Digital mammography. Left breast, CC projection. 36 y/o patient.
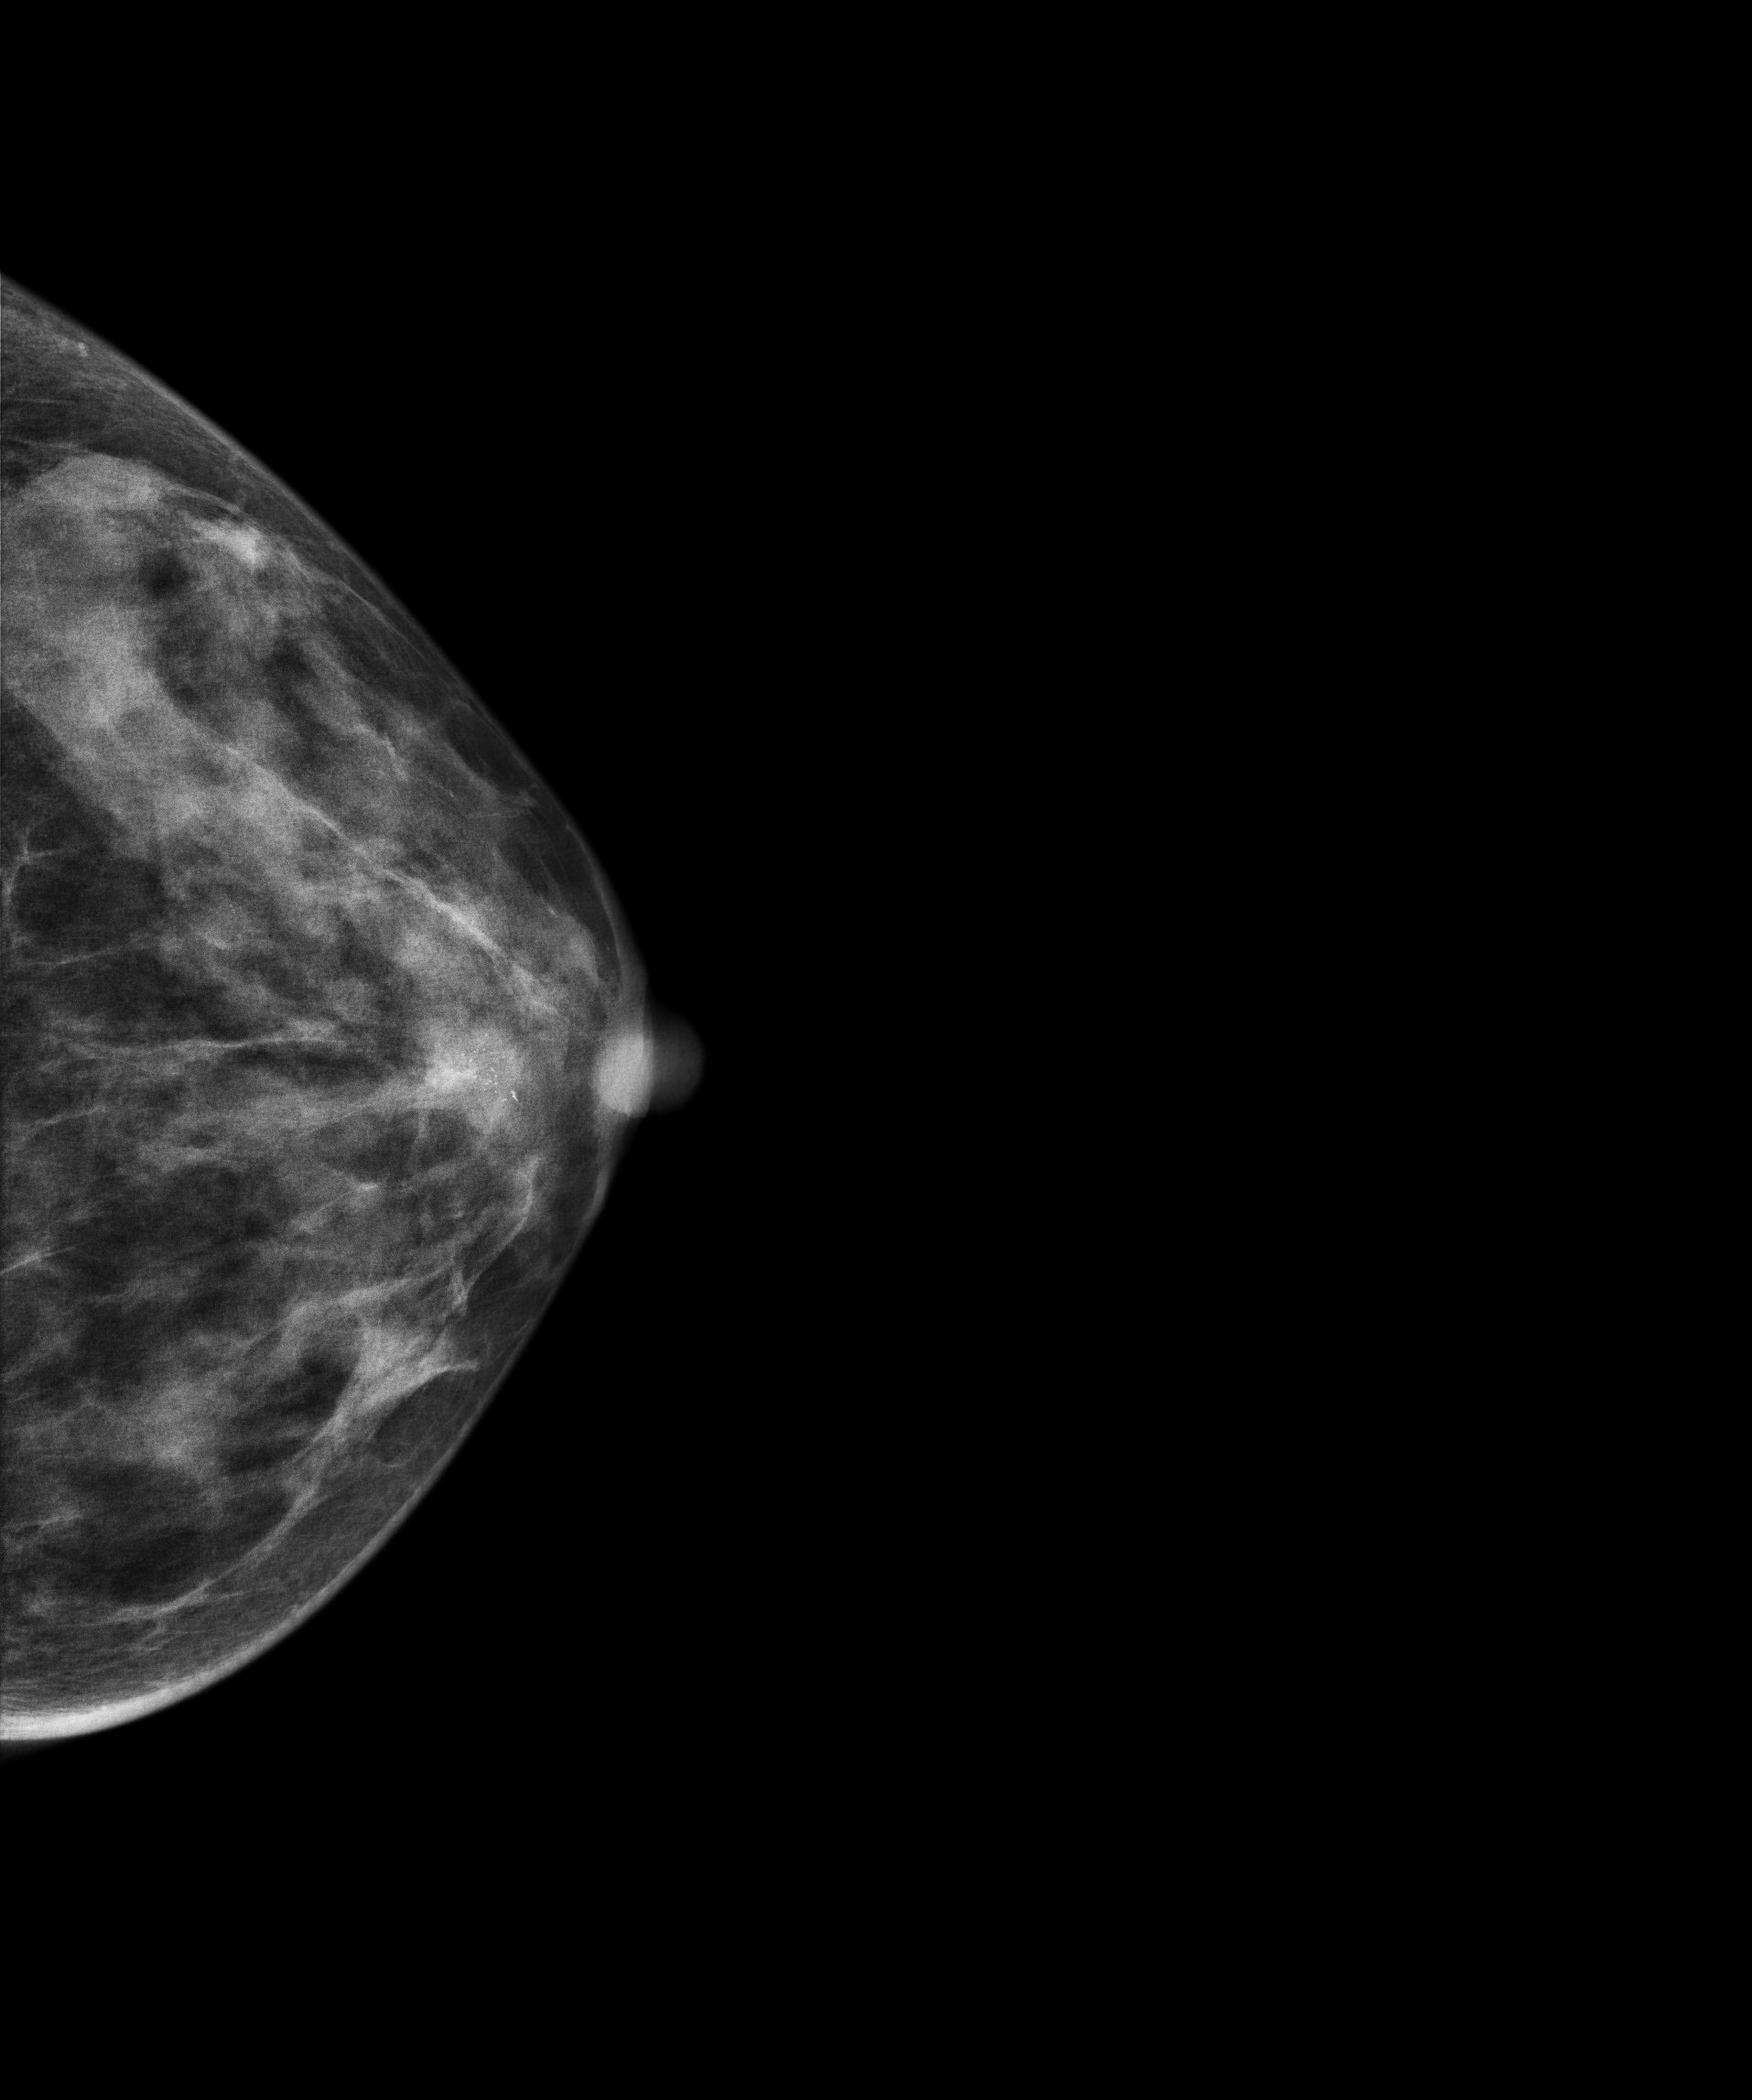
This breast has a mass and calcifications, histologically confirmed malignant. Molecular subtype: luminal B.